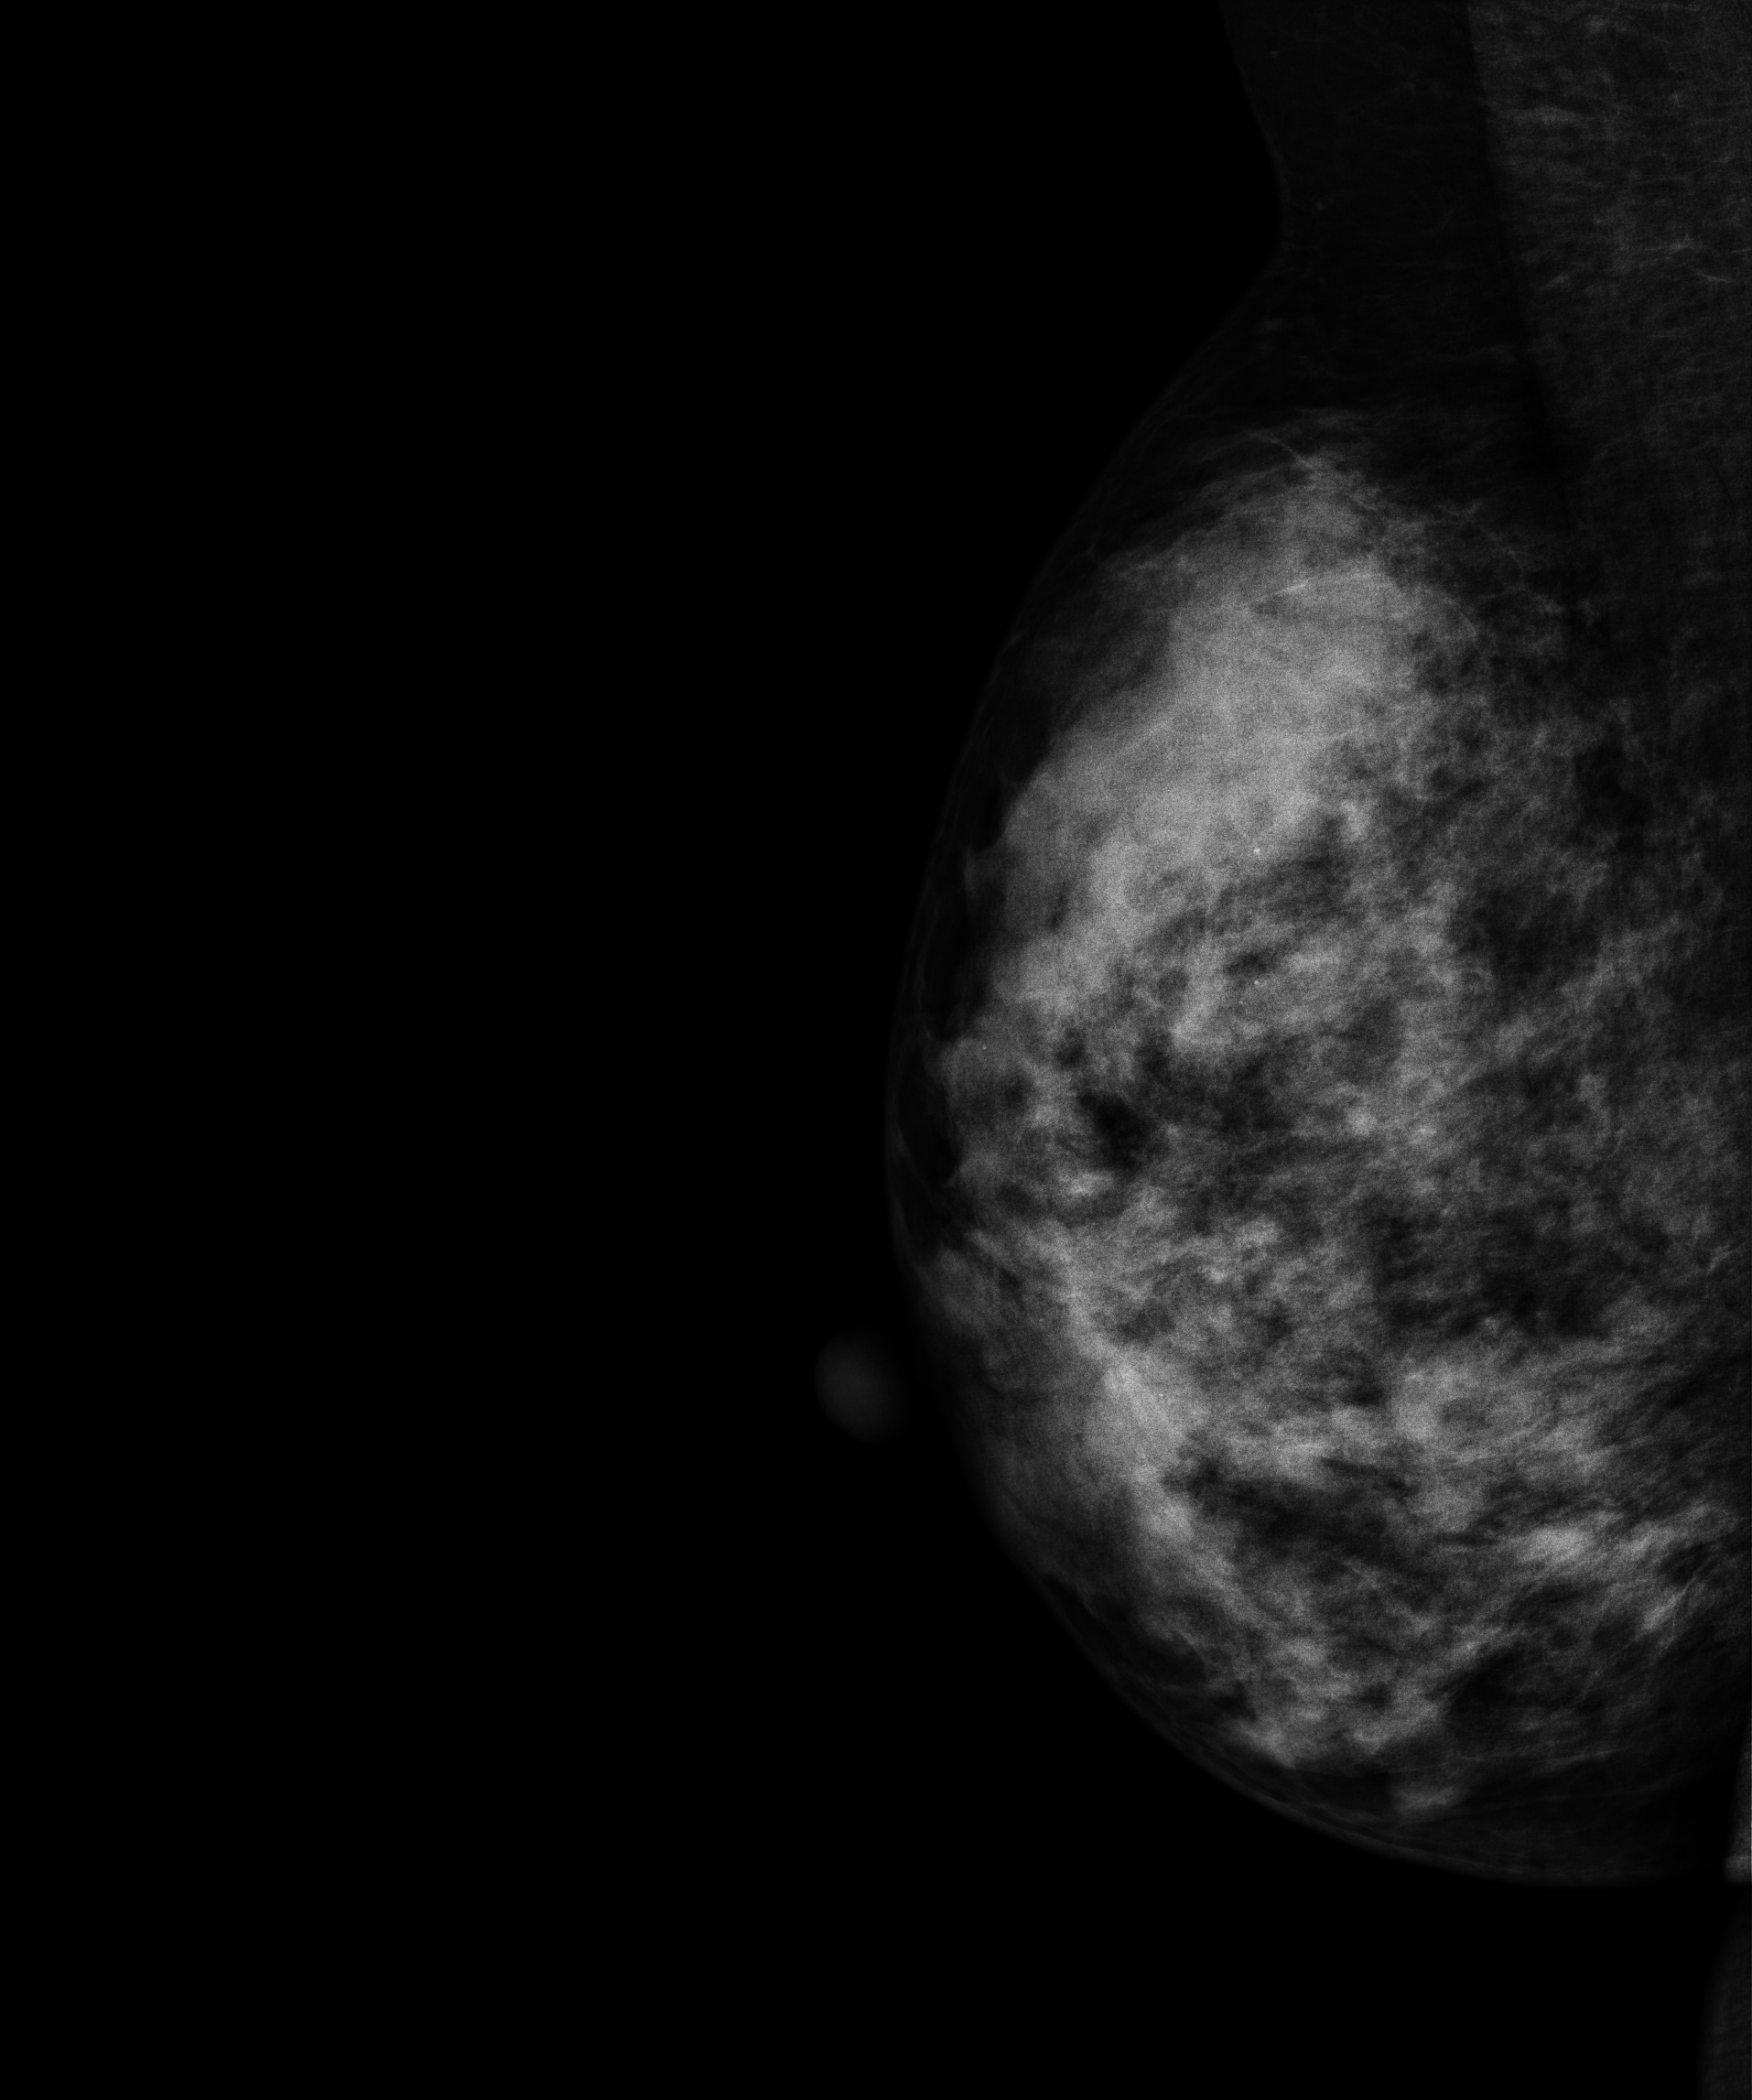
Mammogram — right medio-lateral oblique. Patient age 46.
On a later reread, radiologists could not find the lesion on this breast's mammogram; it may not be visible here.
This breast has a mass and calcifications, histologically confirmed benign.